Digital mammography. Right breast, MLO projection. 33 y/o patient.
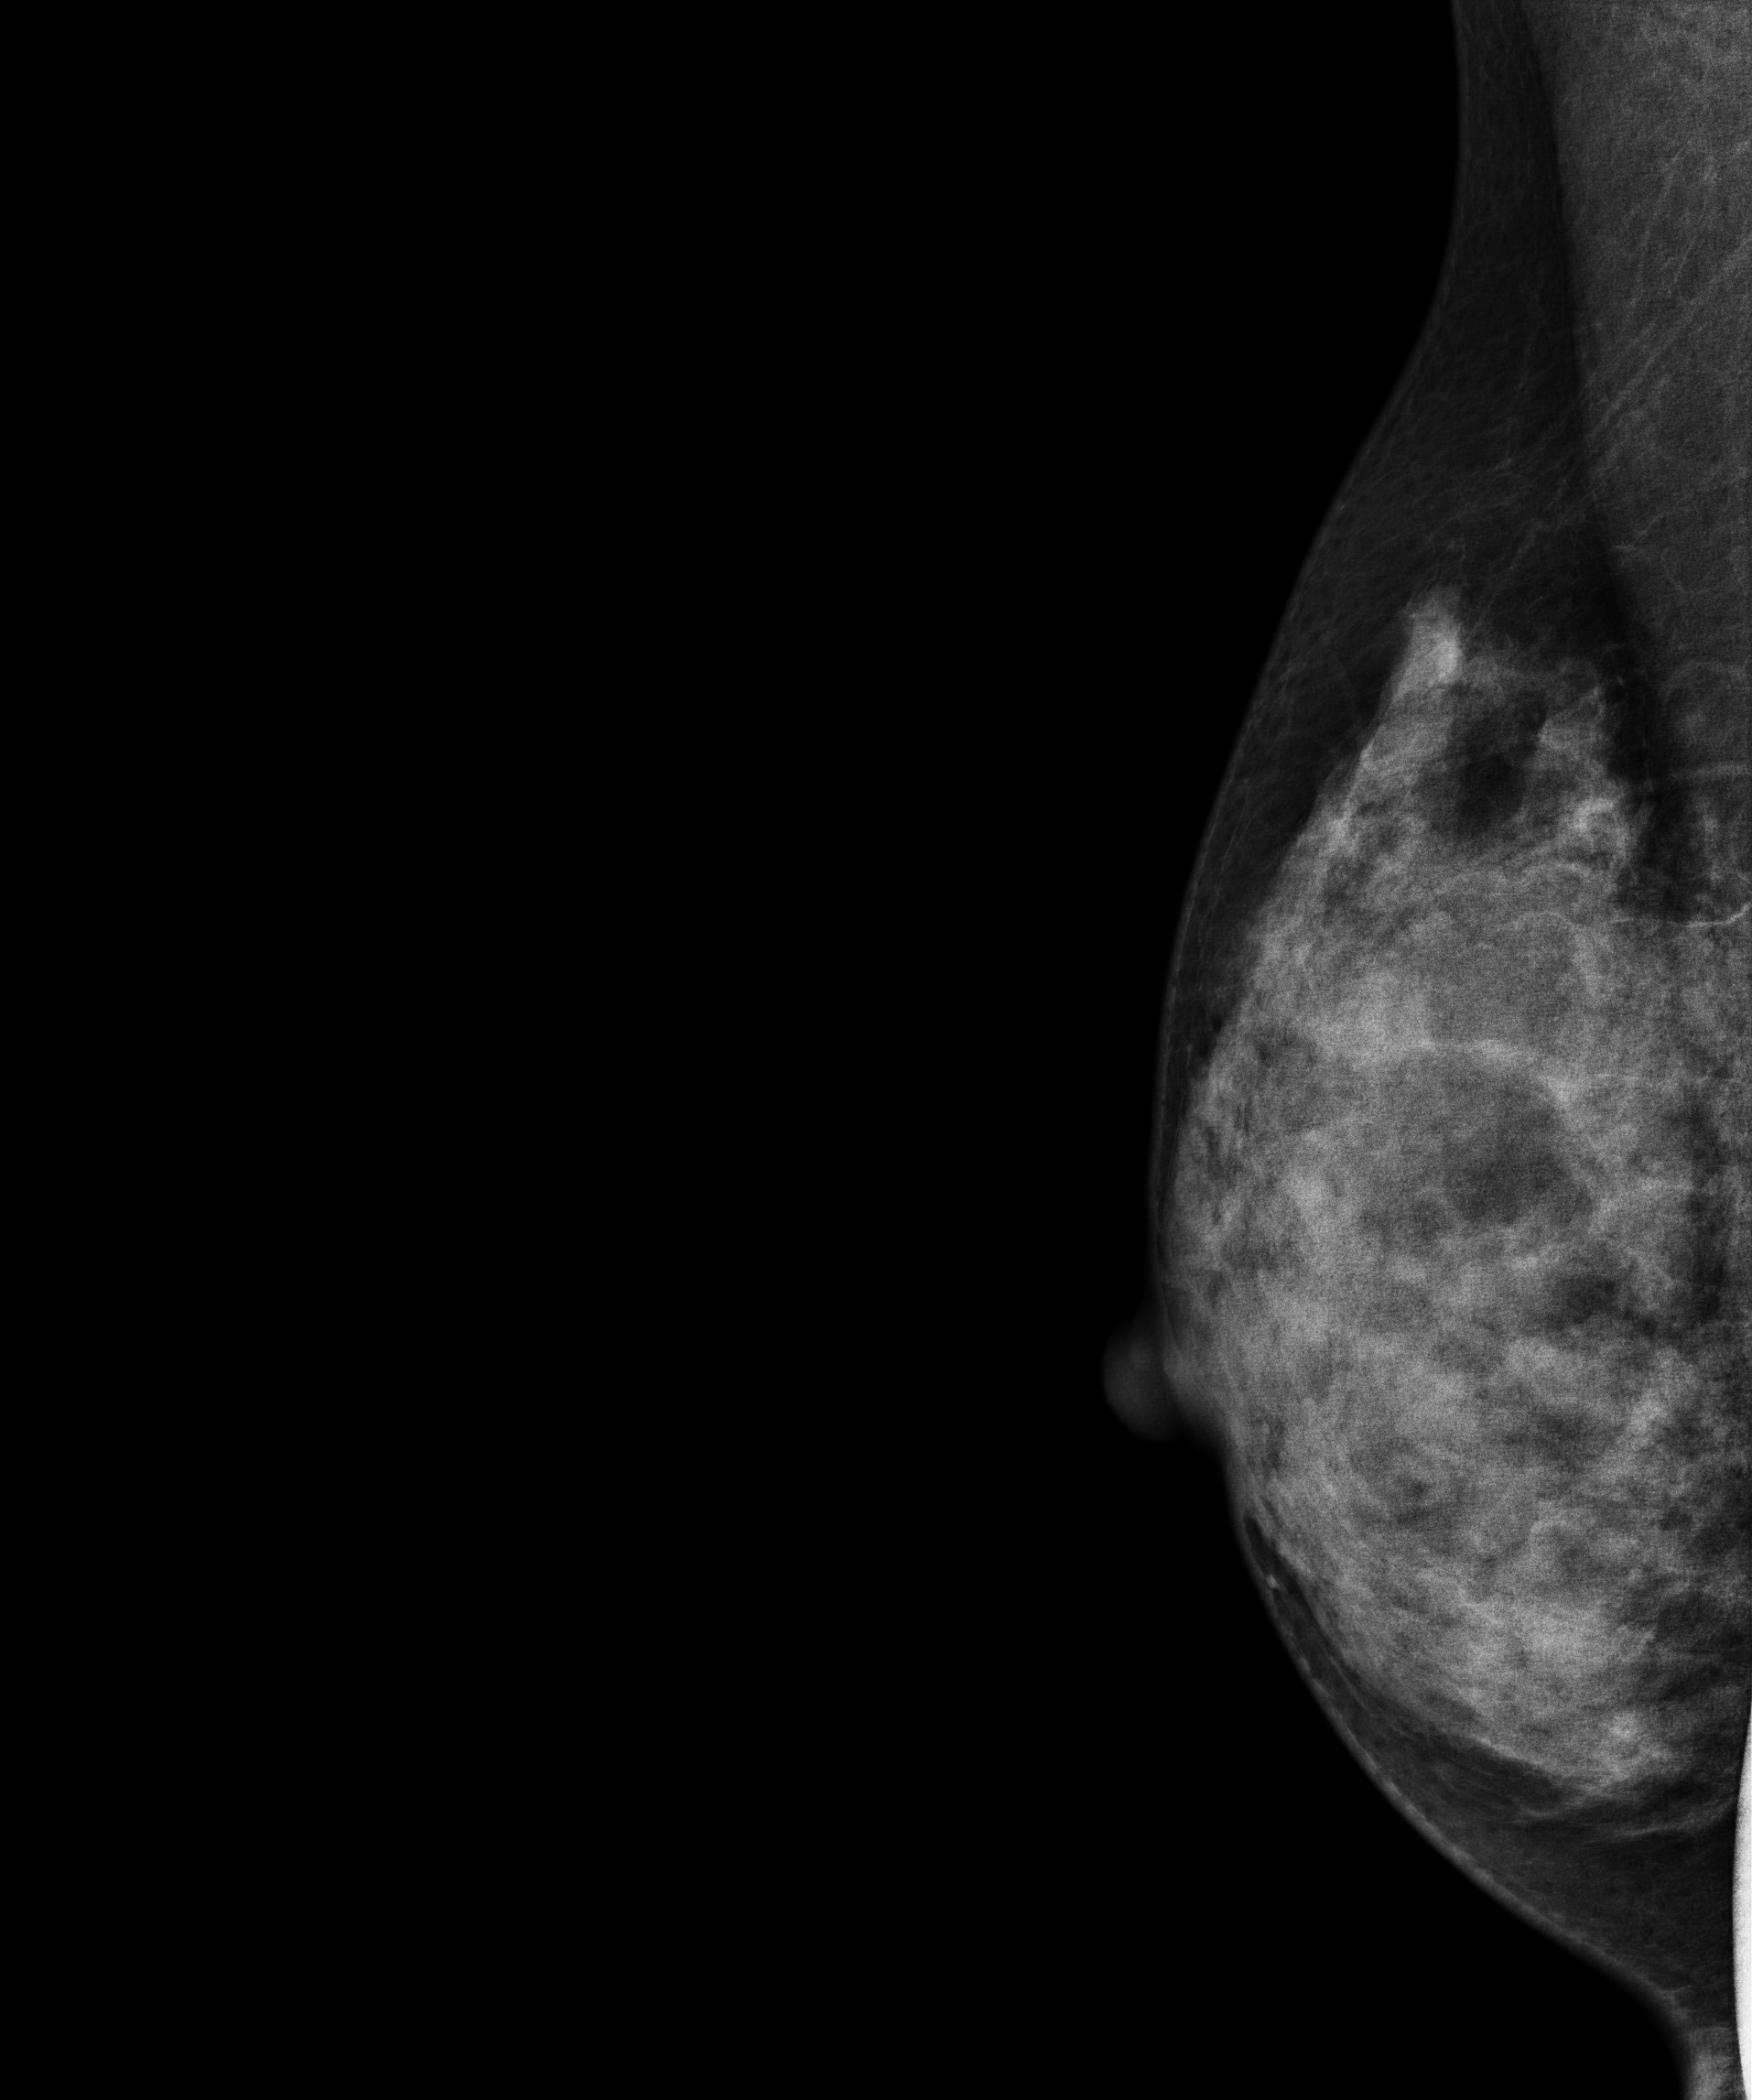
Contralateral breast — no documented abnormality on this side.